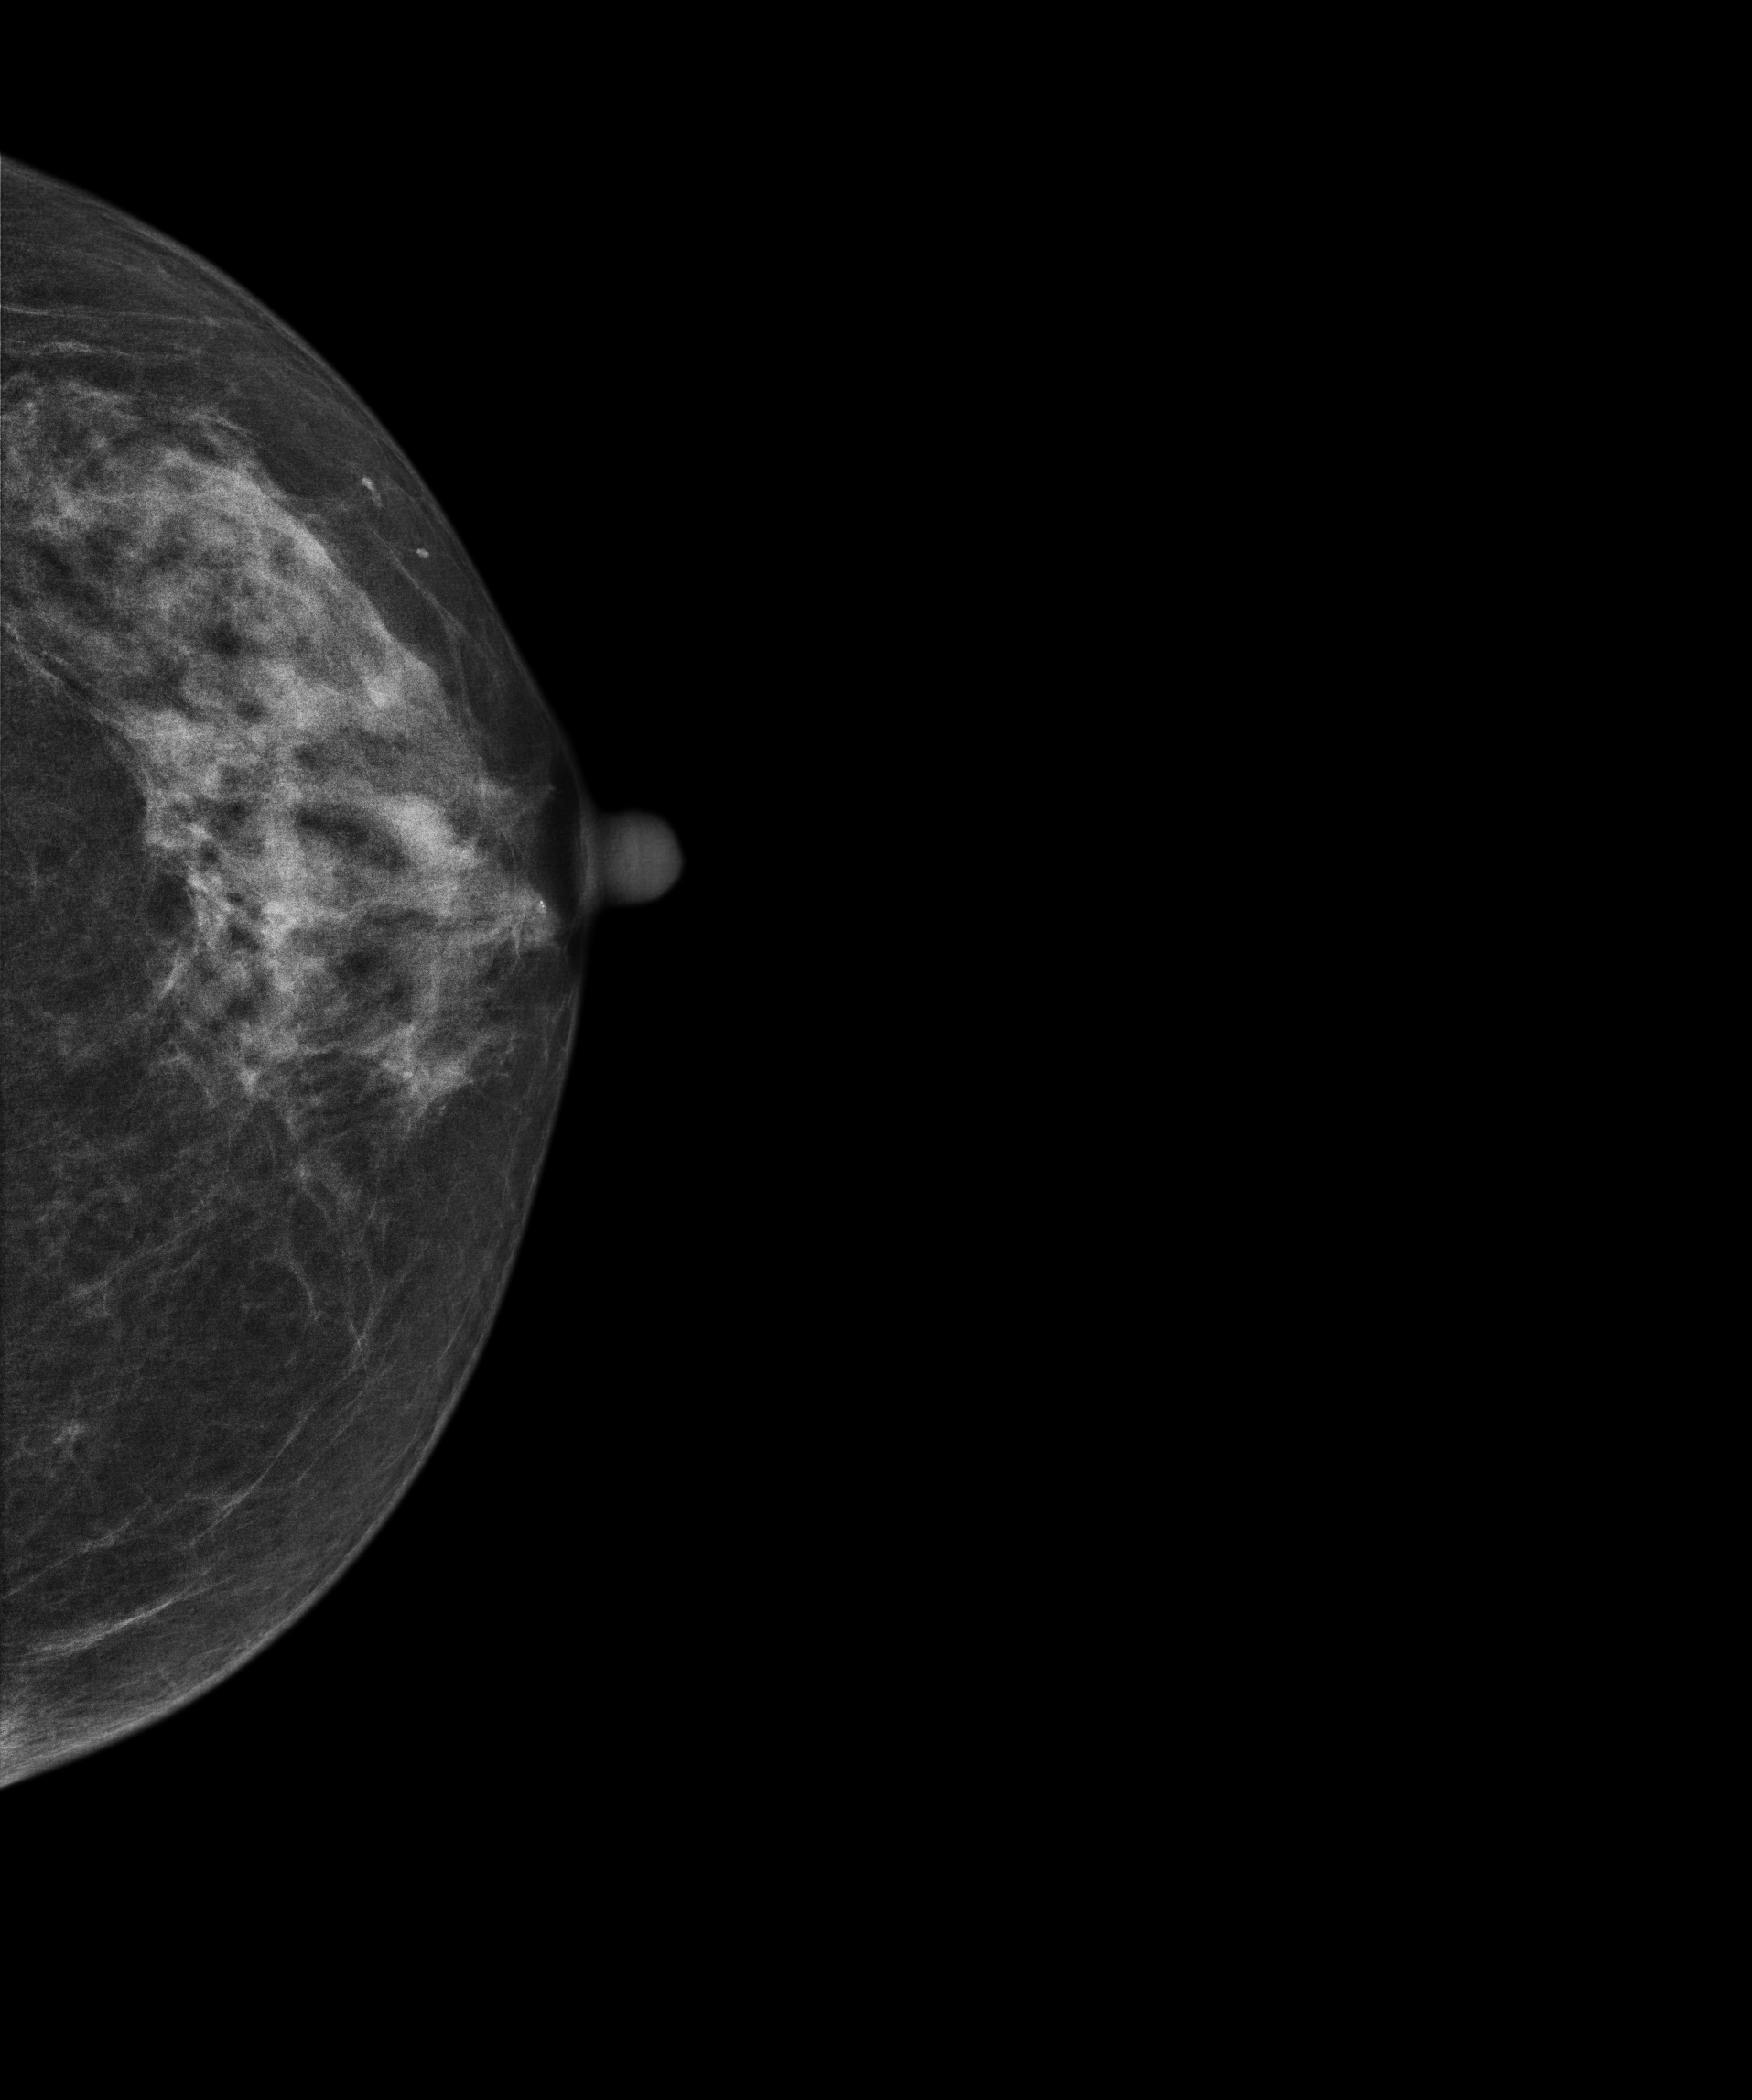
Digital mammography. Left breast, cranio-caudal projection. Patient age 68.
Contralateral breast — no documented abnormality on this side.